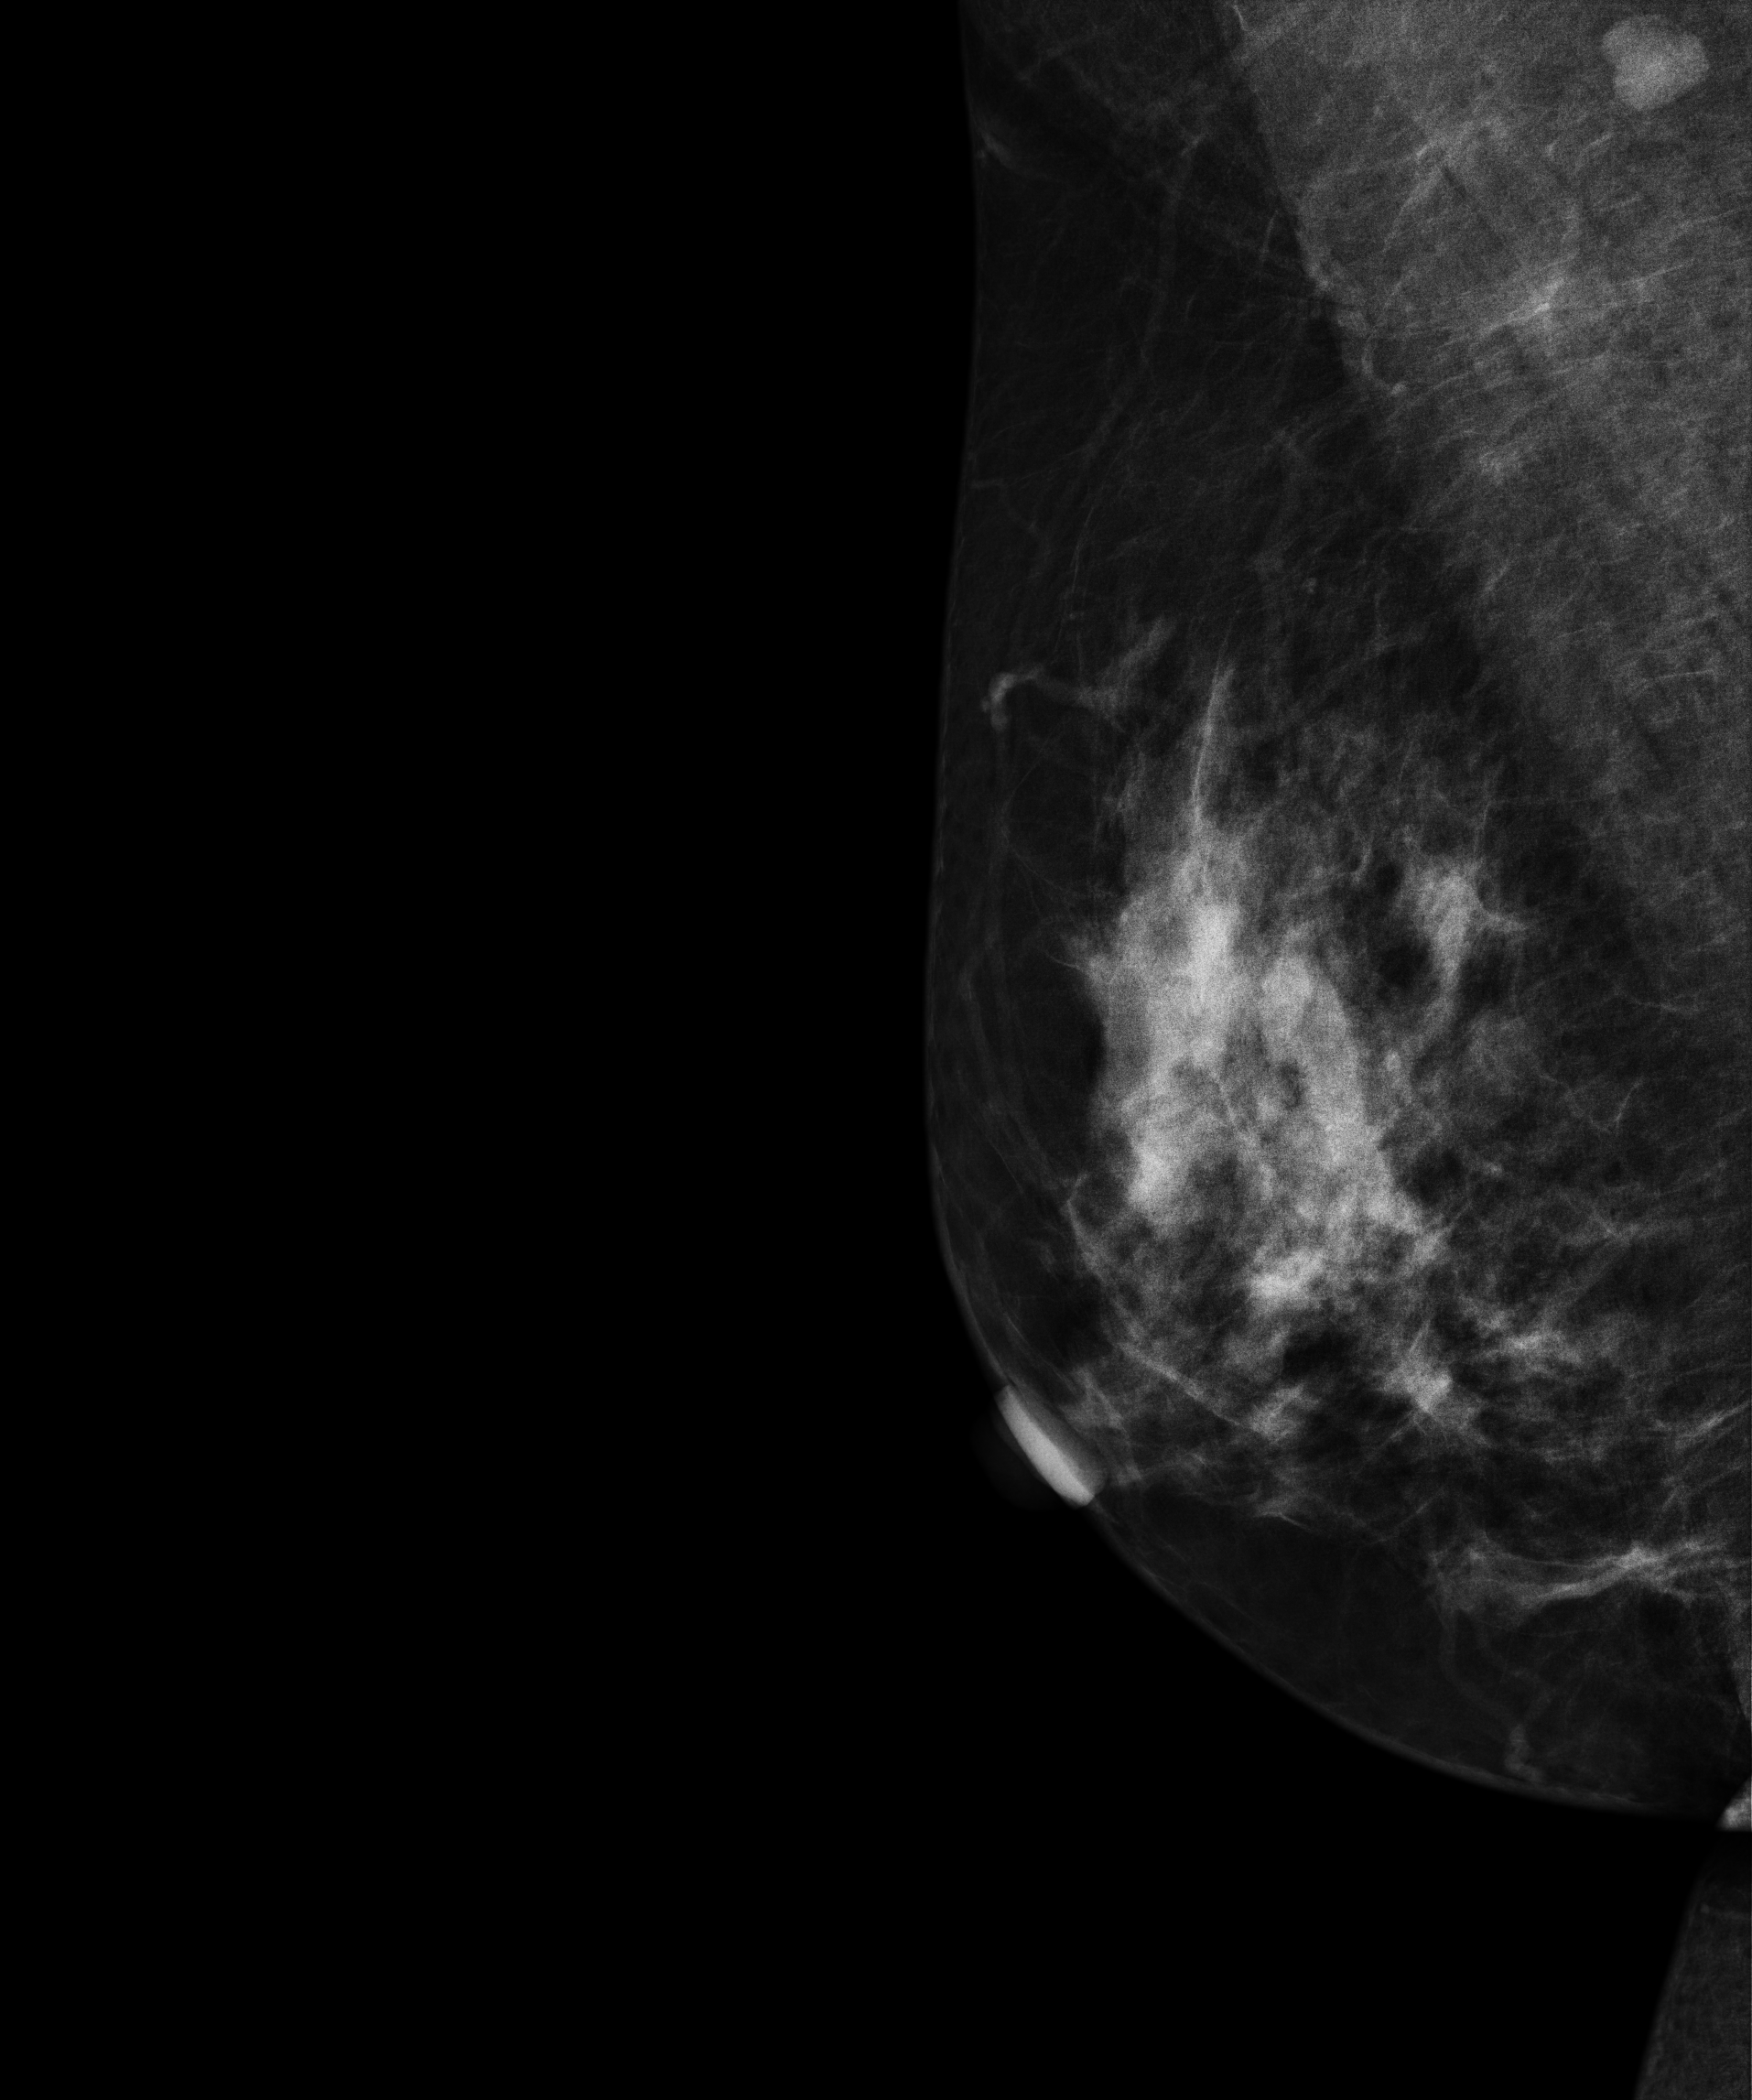
Medio-lateral oblique mammogram of the right breast. 58 y/o patient.
Contralateral breast — no documented abnormality on this side.